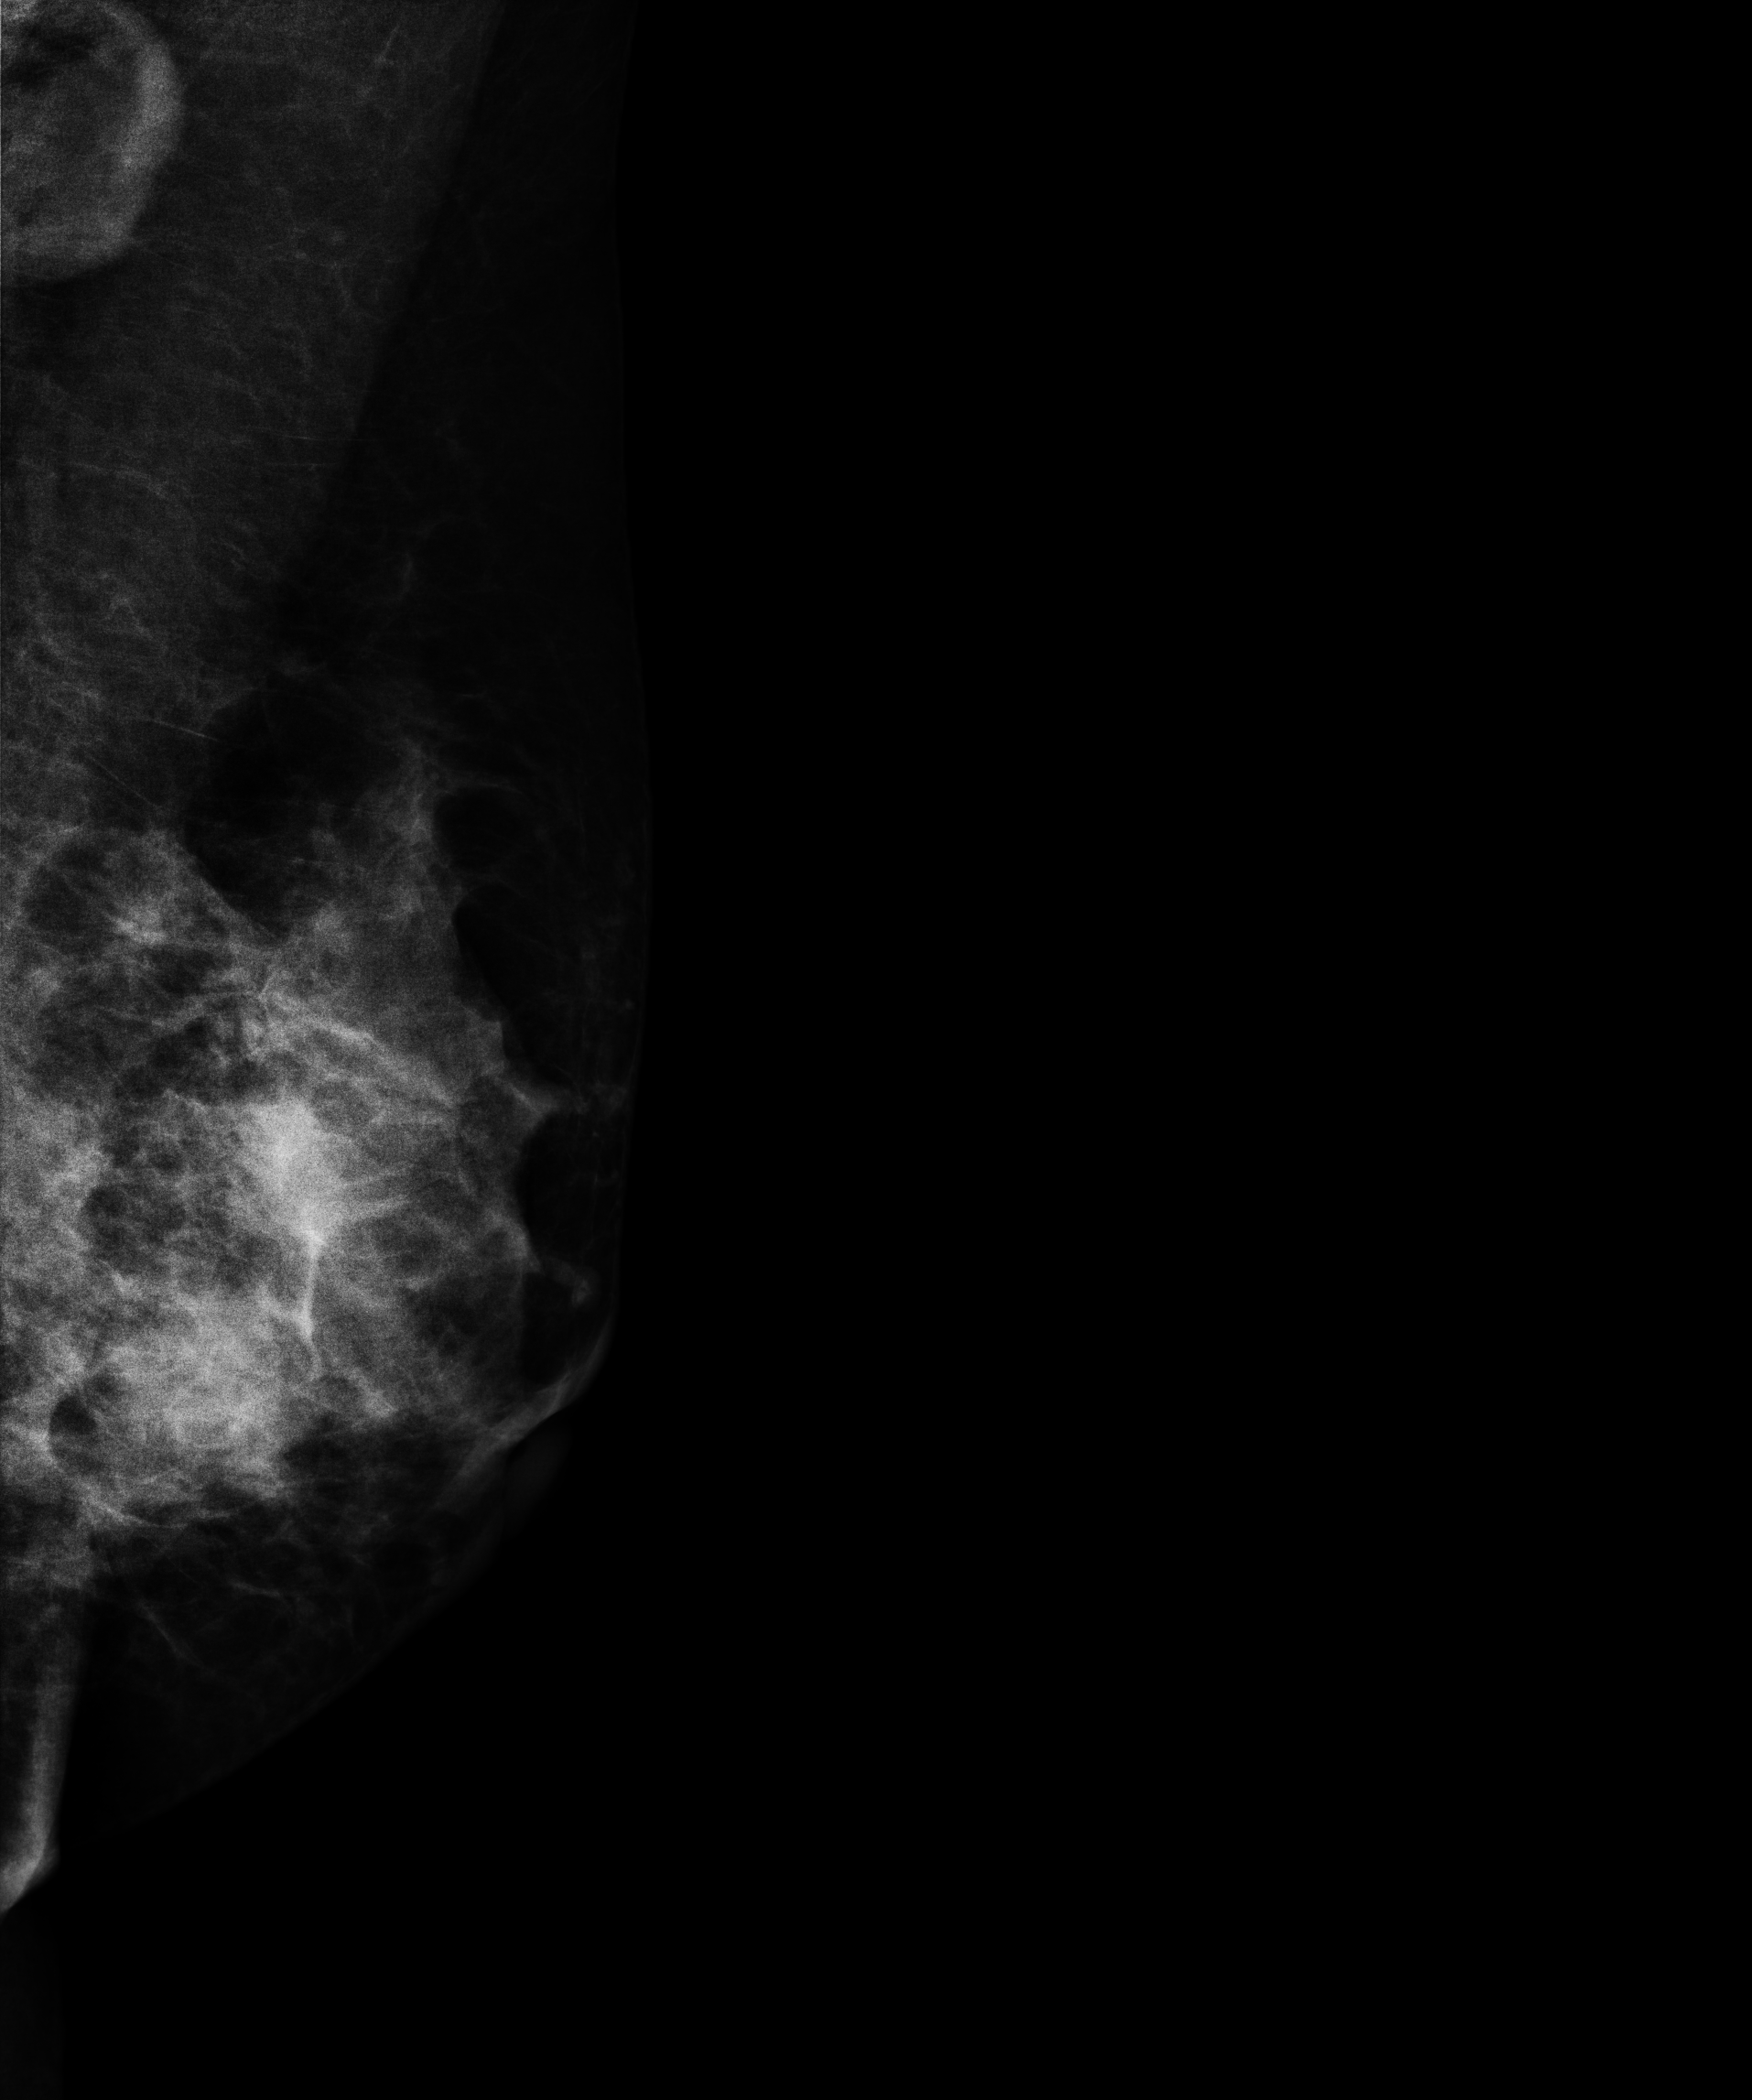
Mammogram, left breast, medio-lateral oblique view. 44 y/o patient.
This breast has a mass, pathology-confirmed malignant.